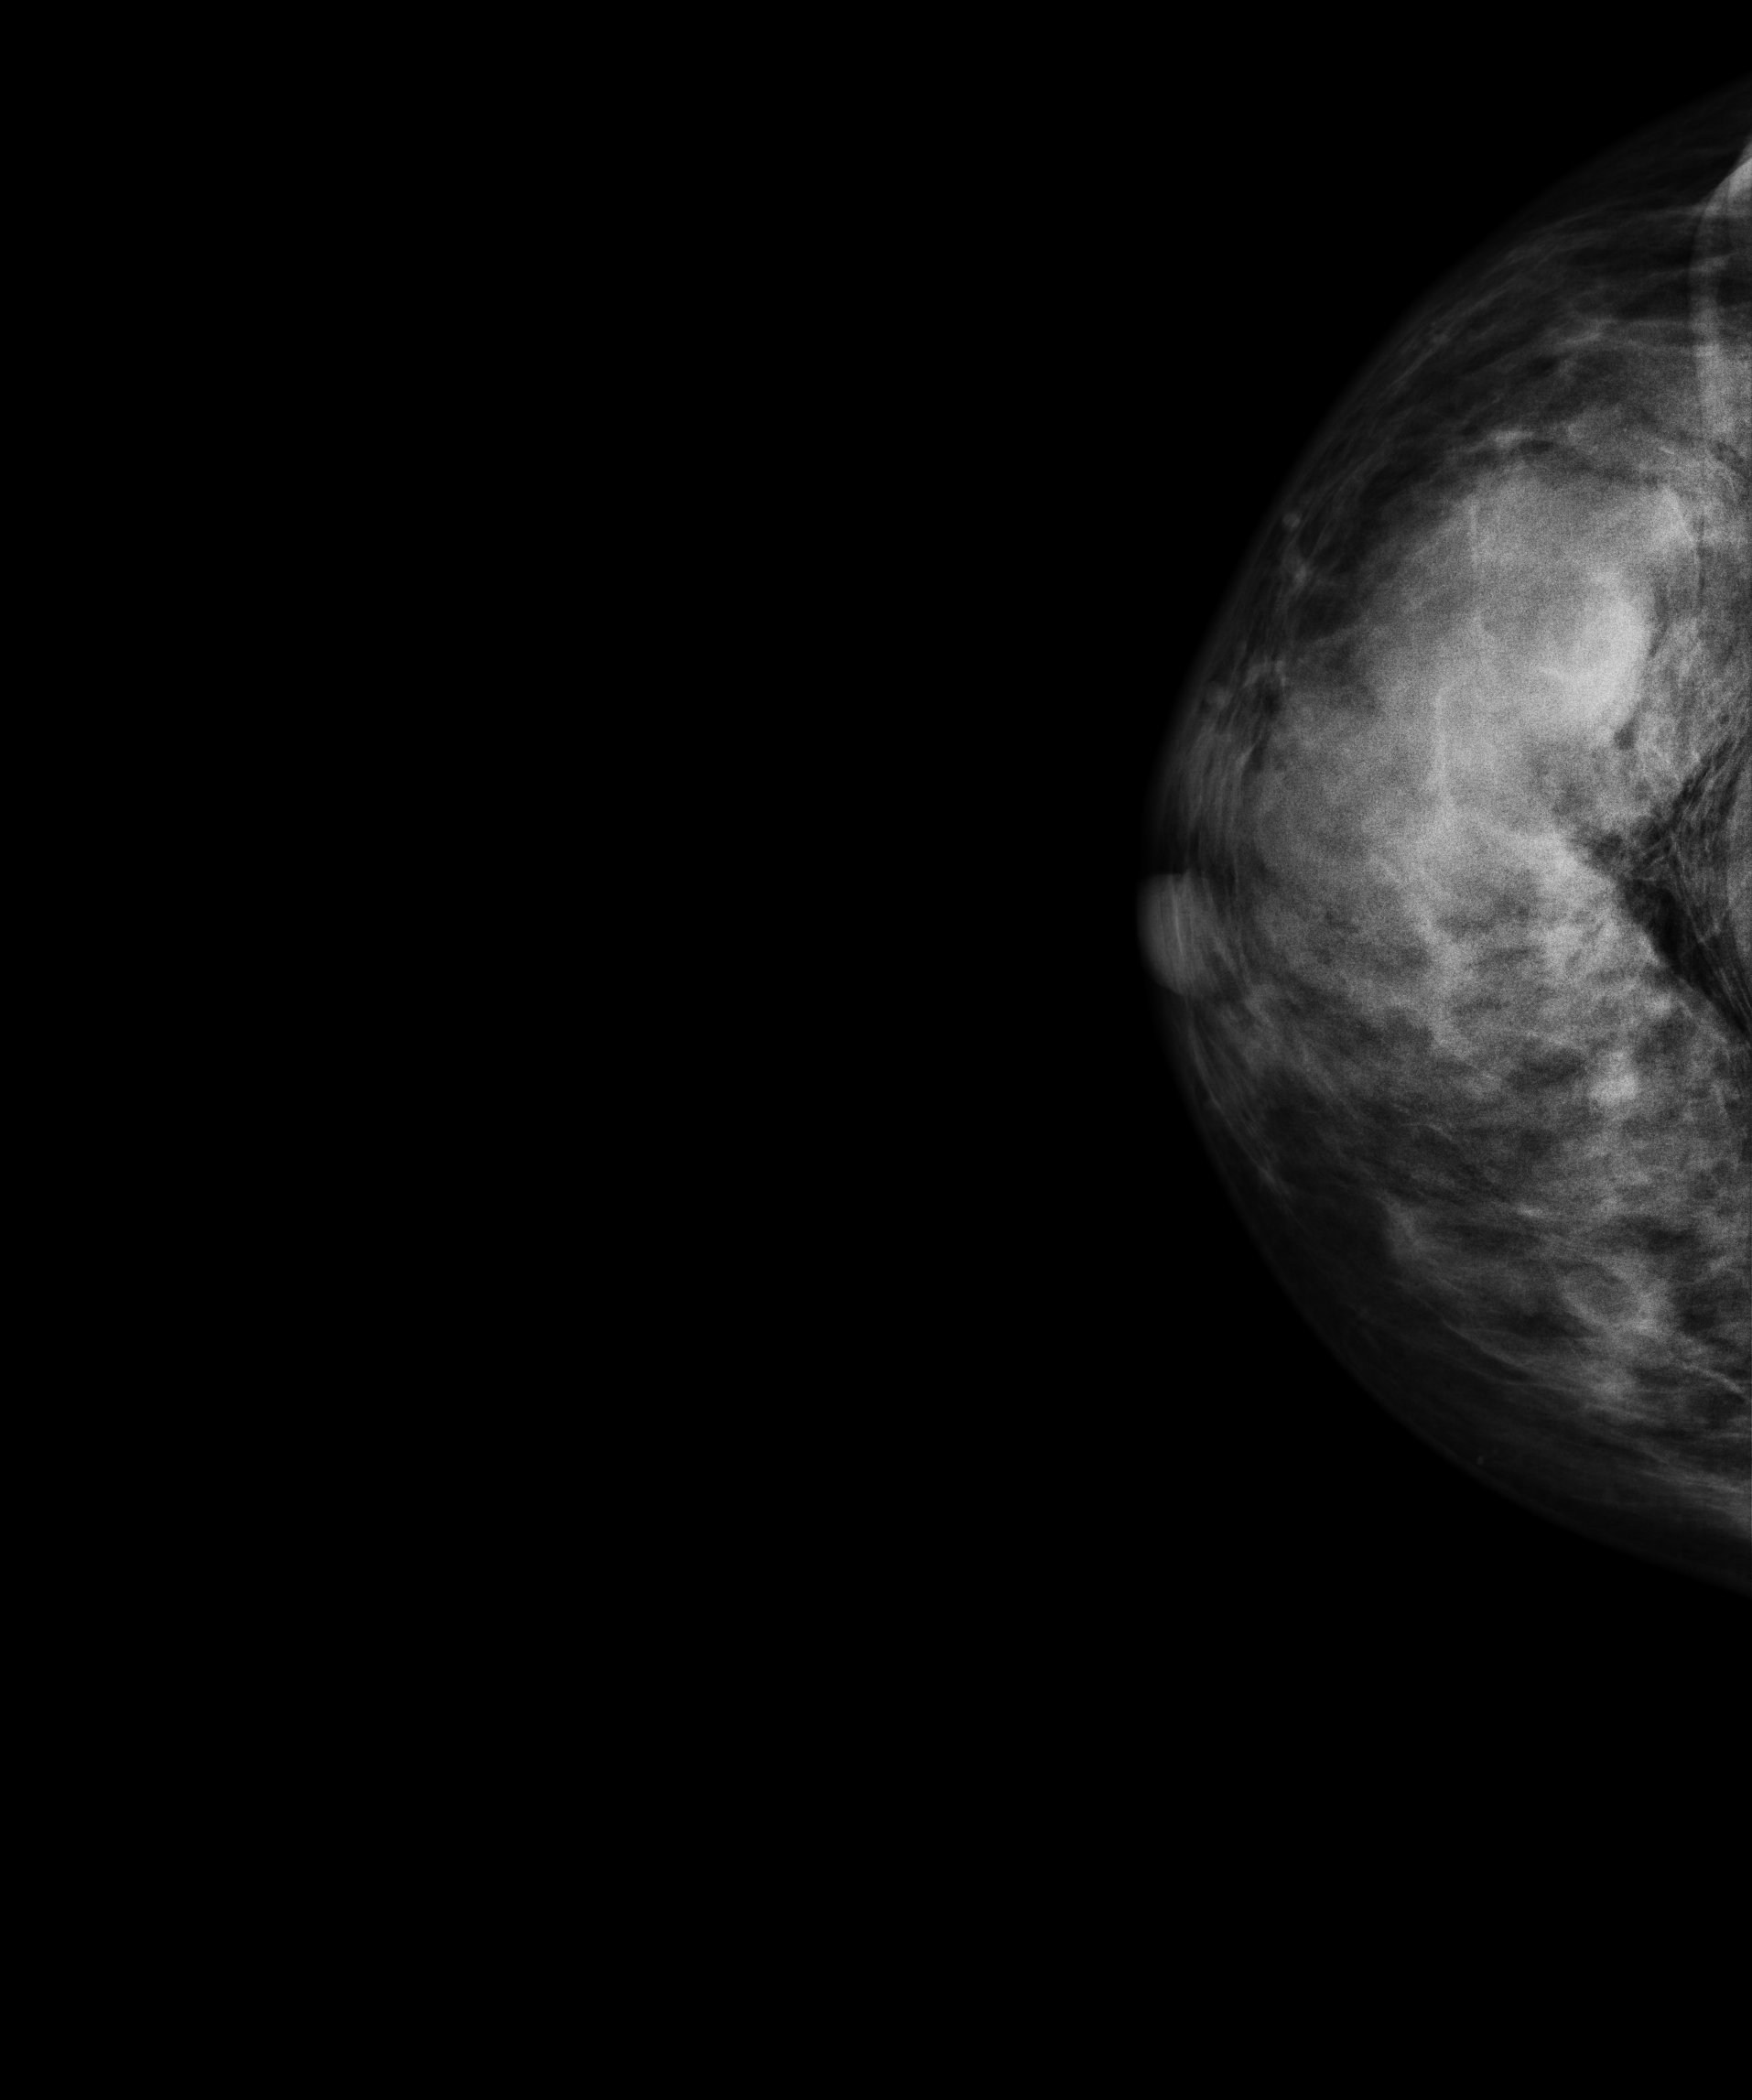
CC mammogram of the right breast. Patient age 44.
This breast has a mass, pathology-confirmed malignant. Molecular subtype: luminal B.